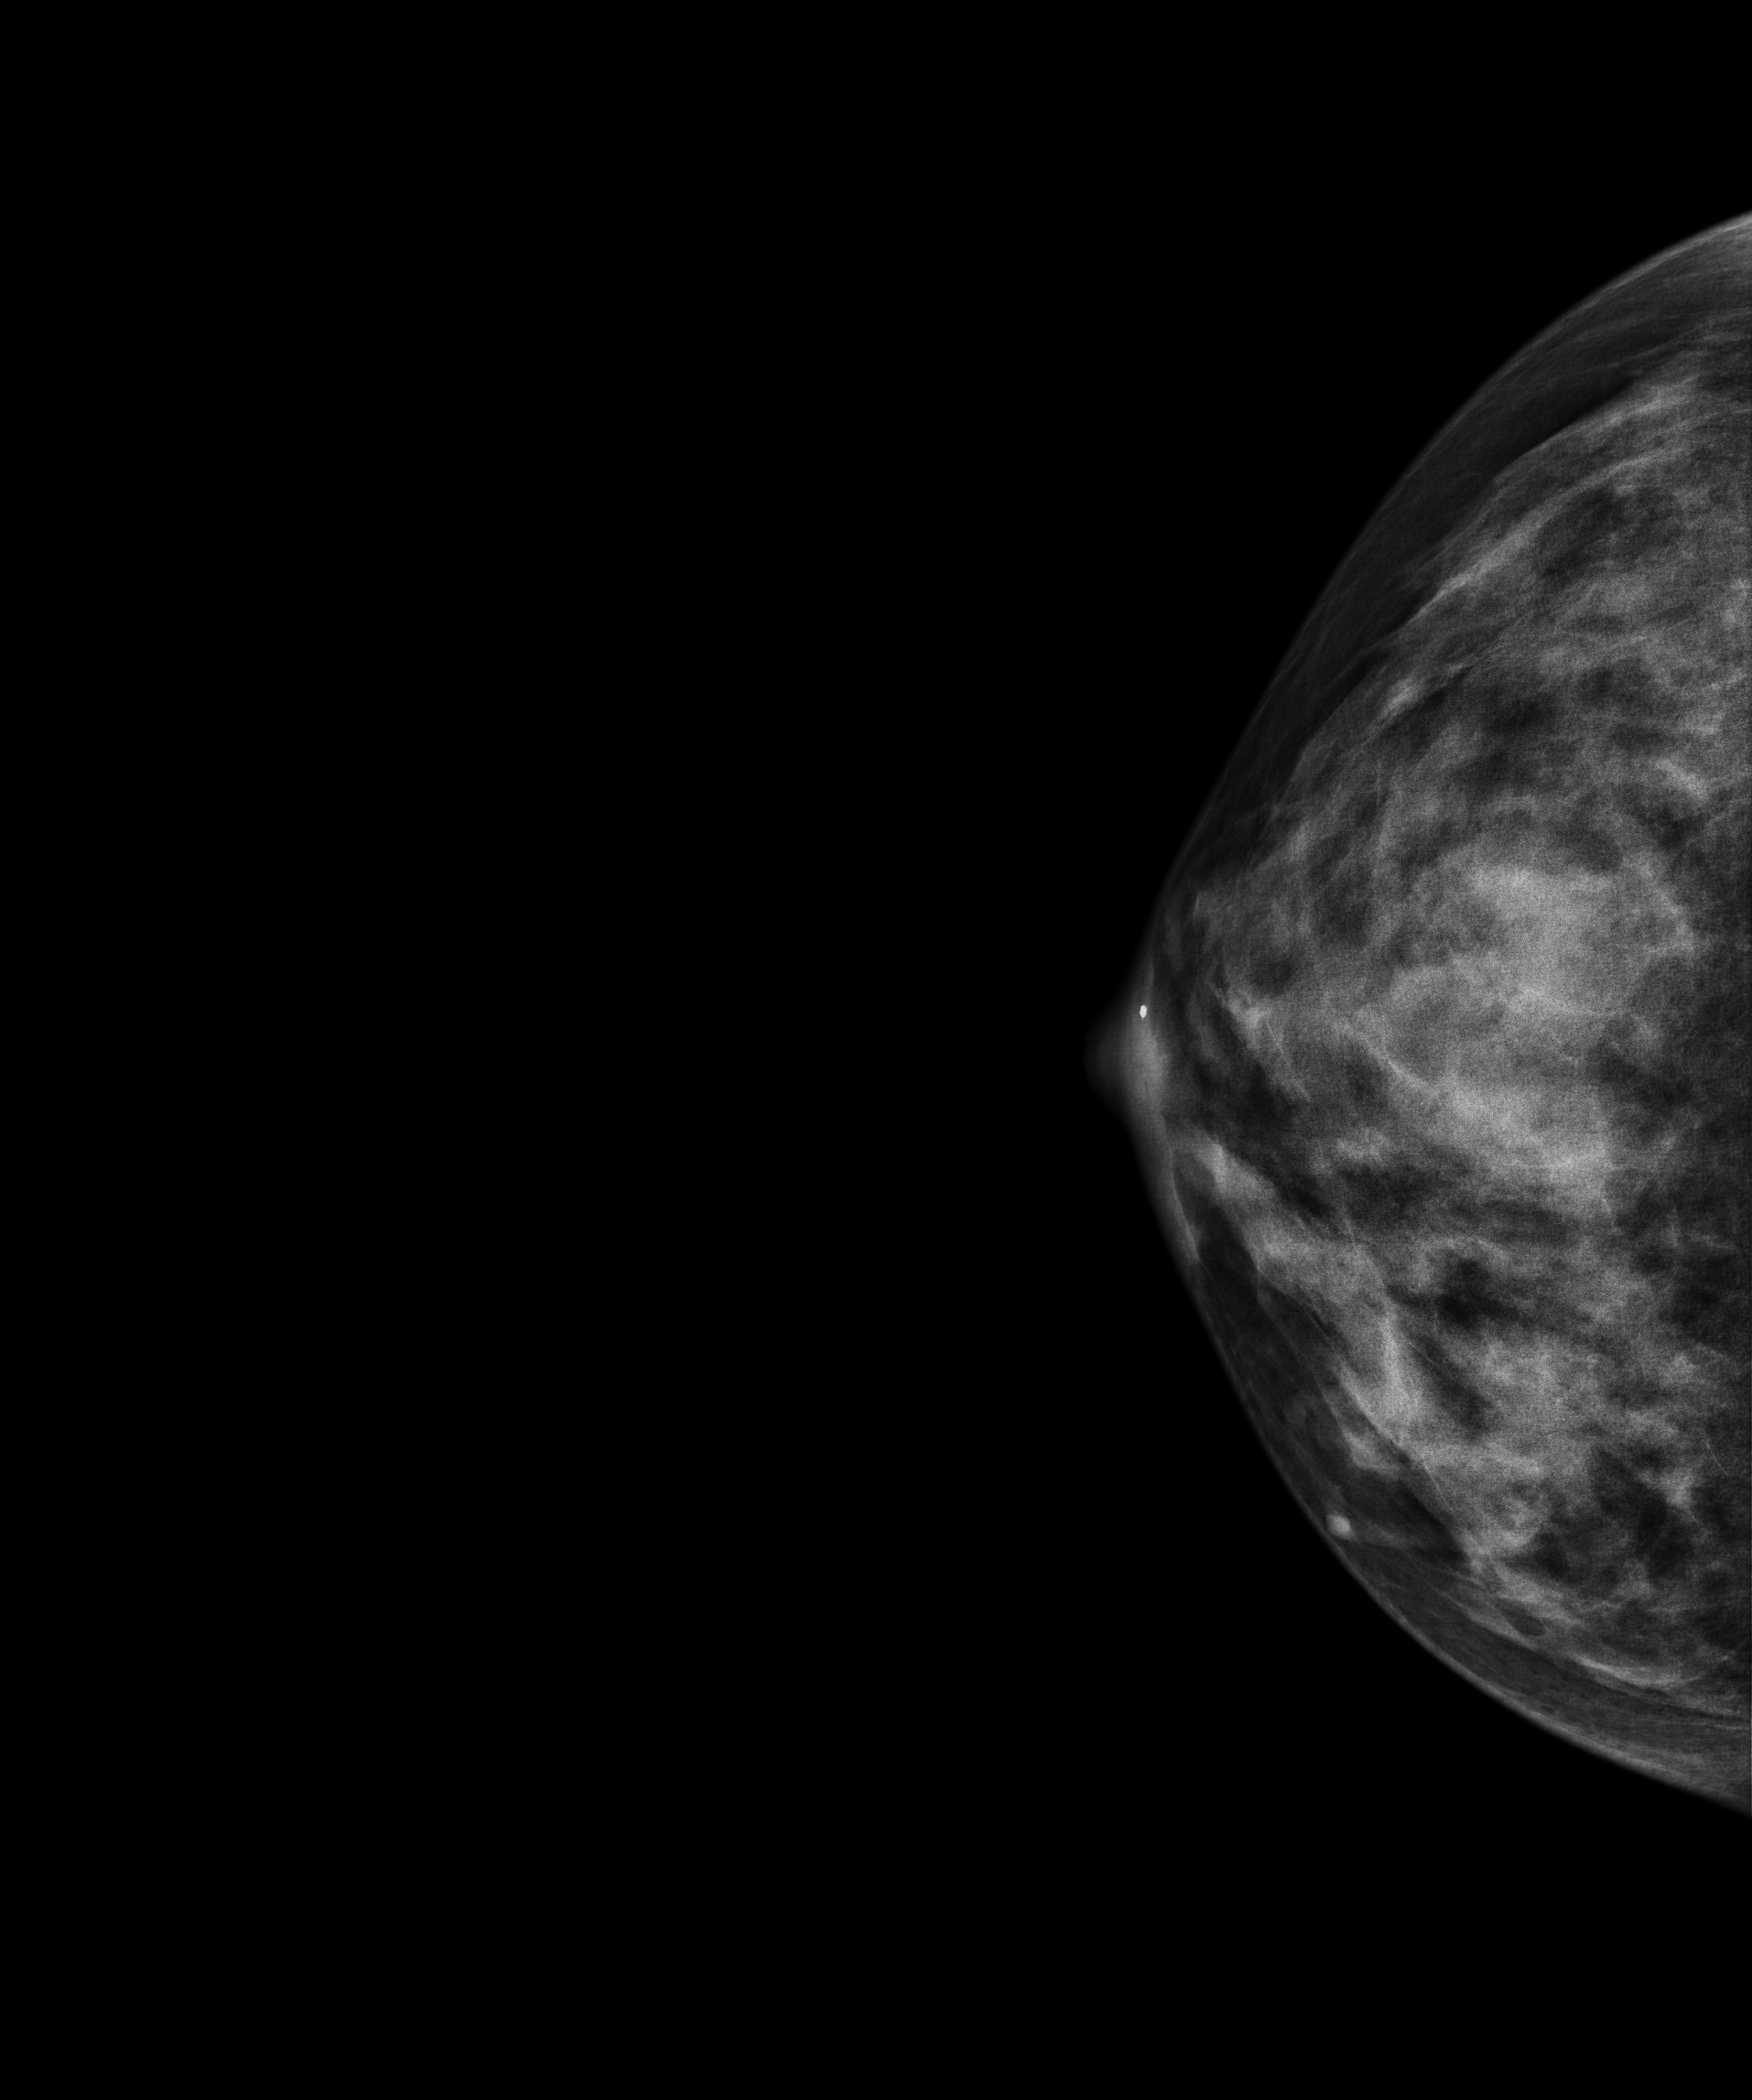
Mammogram — right CC. 46 y/o patient.
This breast has a mass, histologically confirmed malignant. Molecular subtype: luminal B.